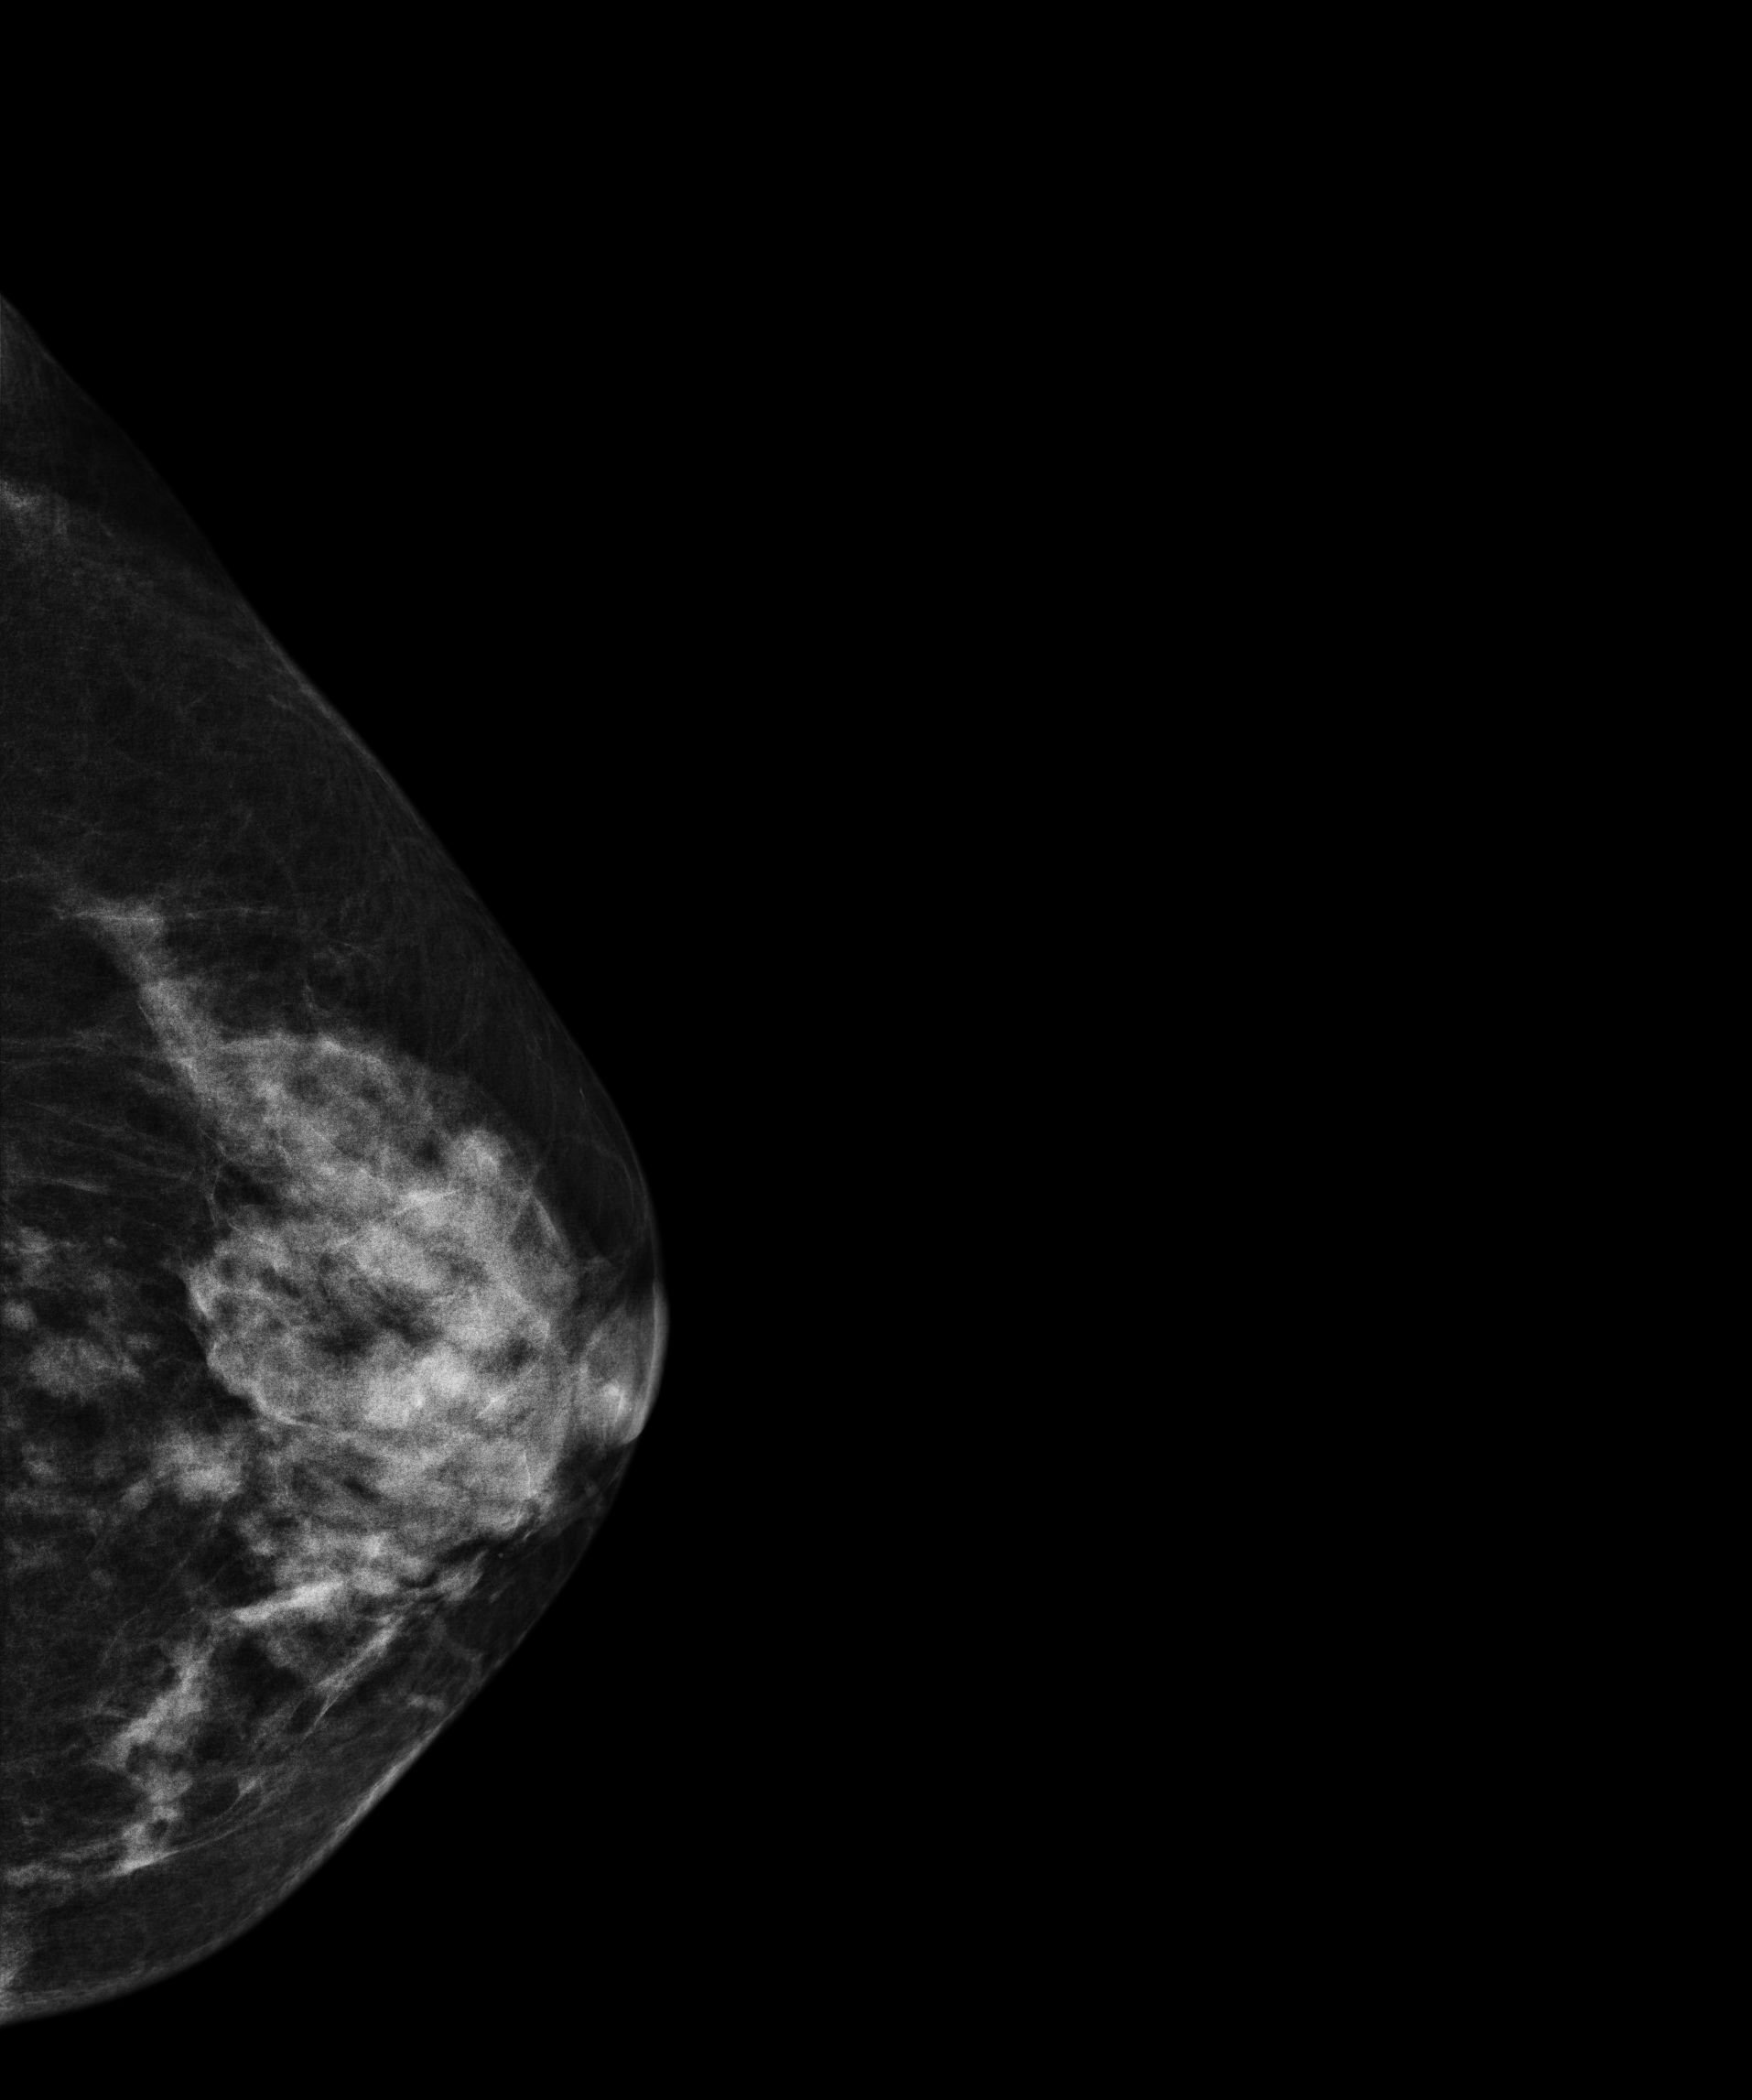
Digital mammography. Left breast, CC projection. 66 y/o patient.
This breast has a mass, biopsy-proven malignant.